Left-breast mammogram, cranio-caudal. 48-year-old patient.
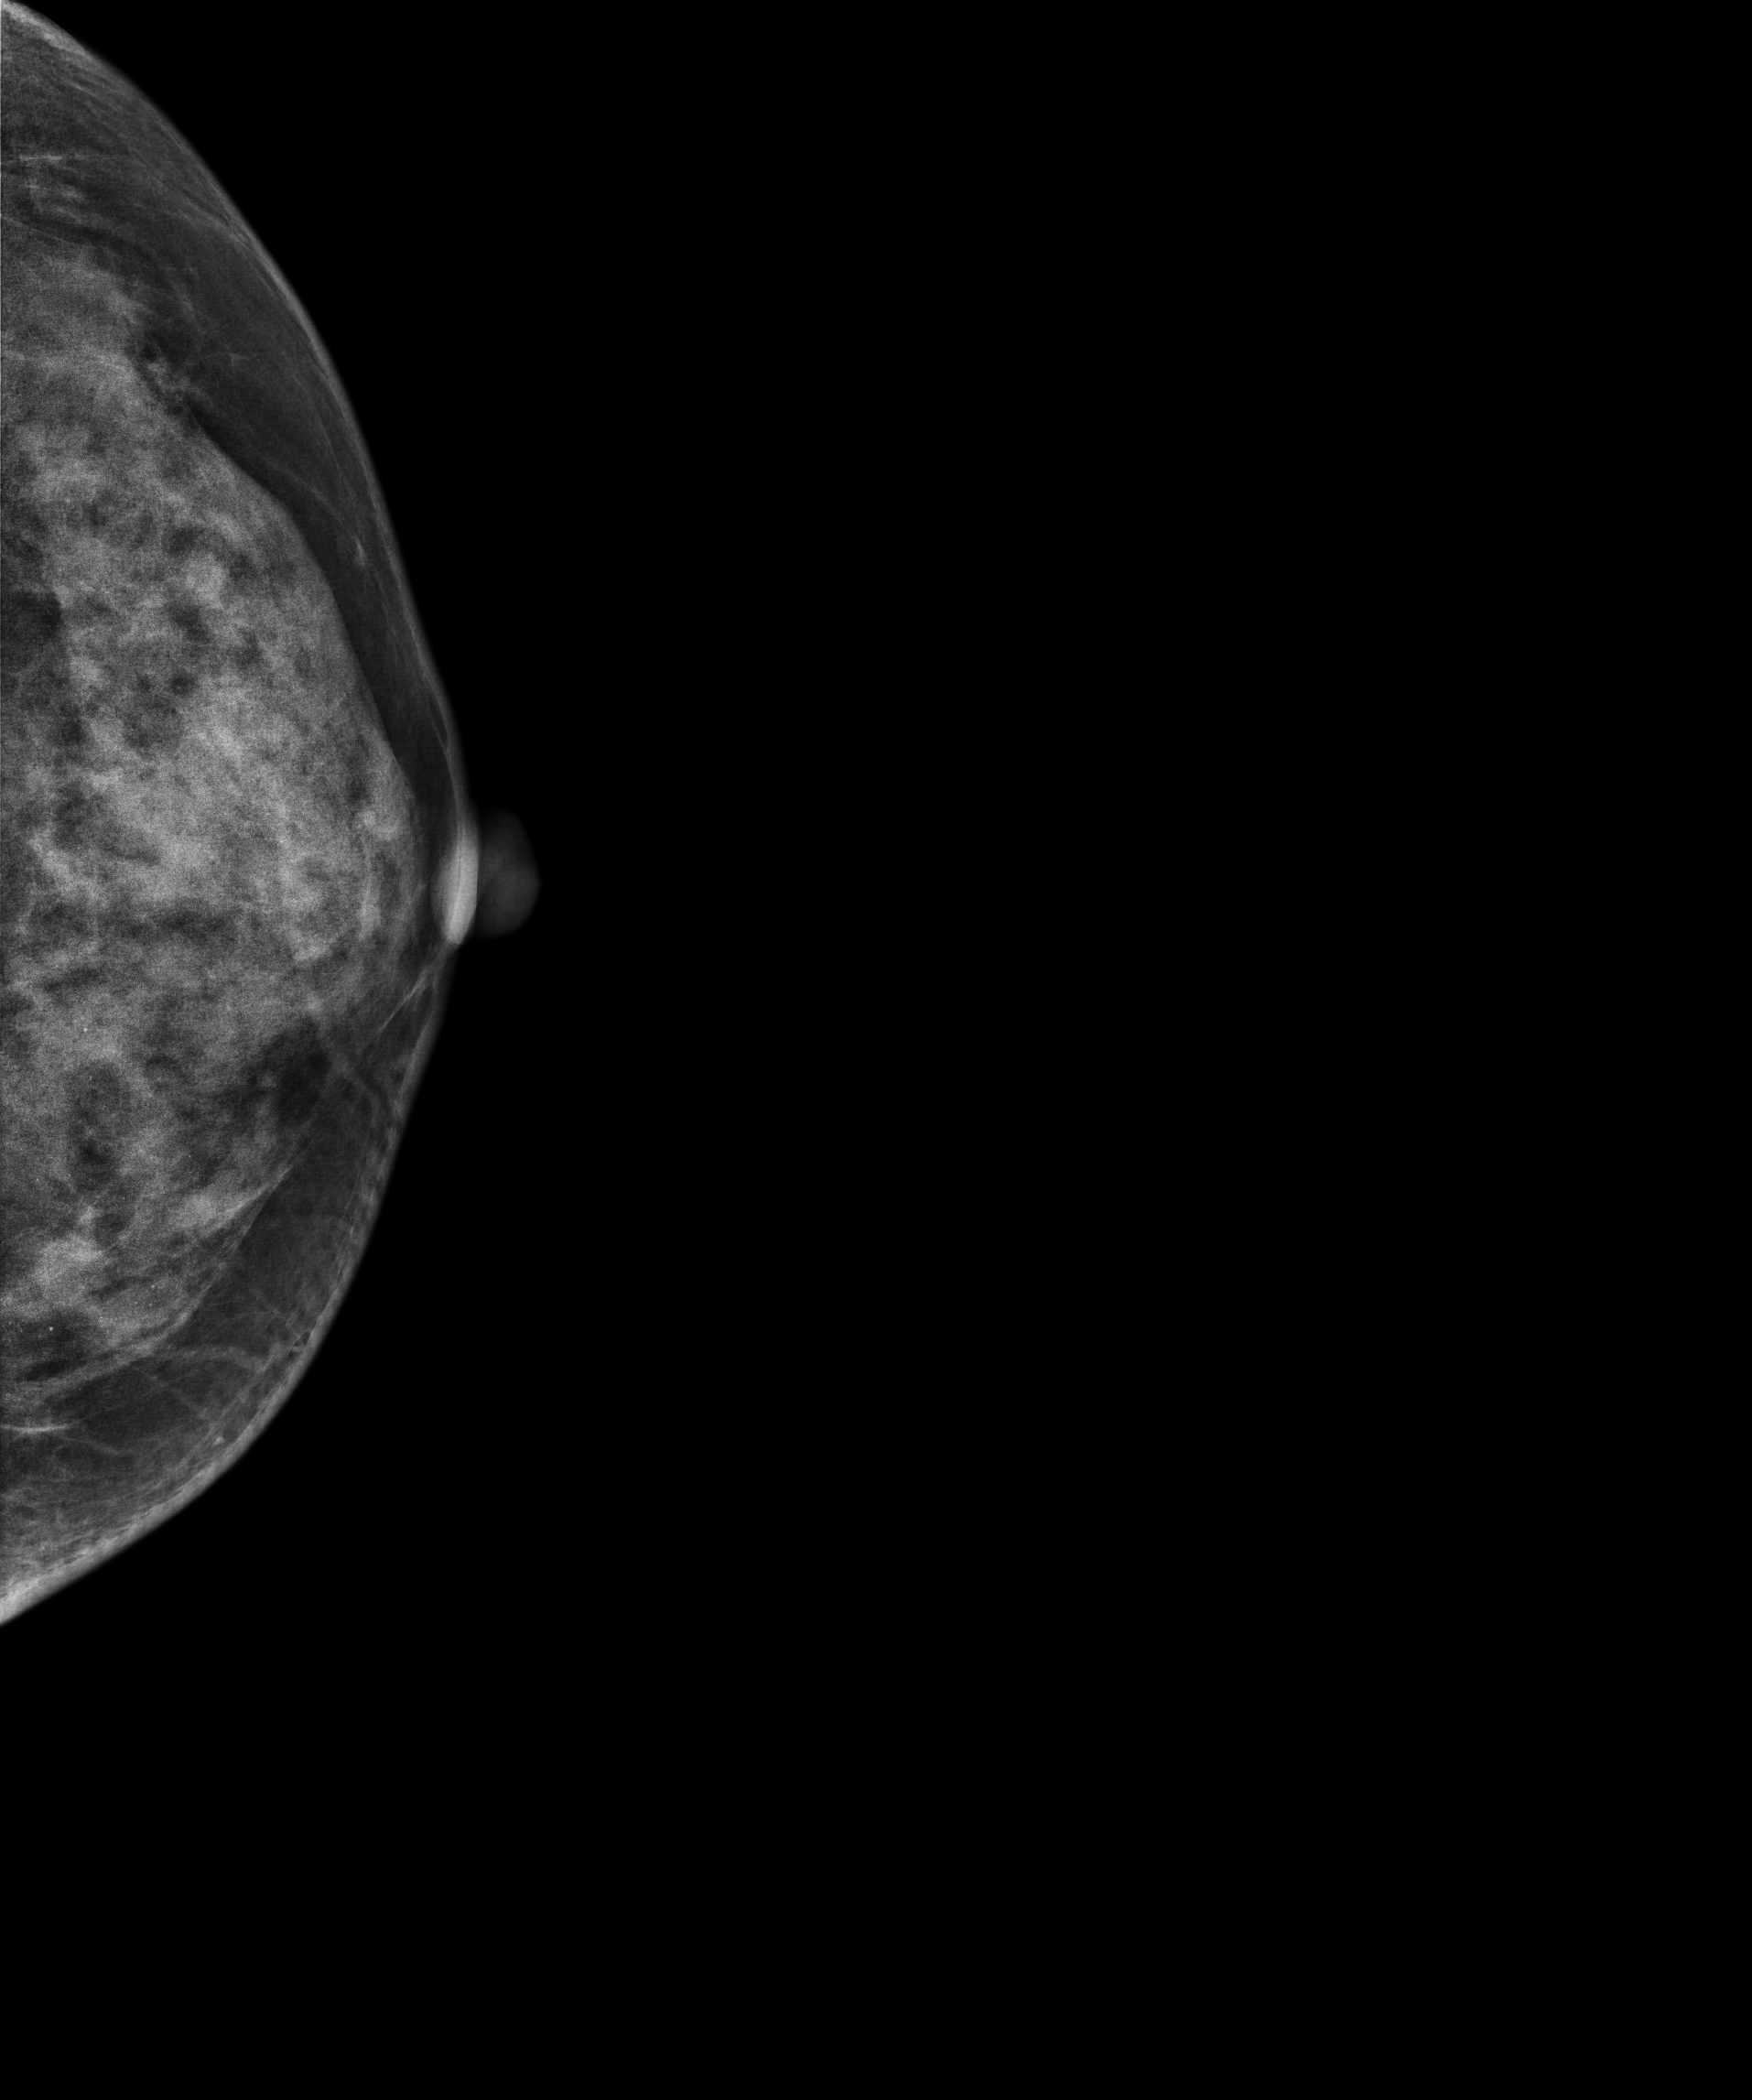
Contralateral breast — no documented abnormality on this side.